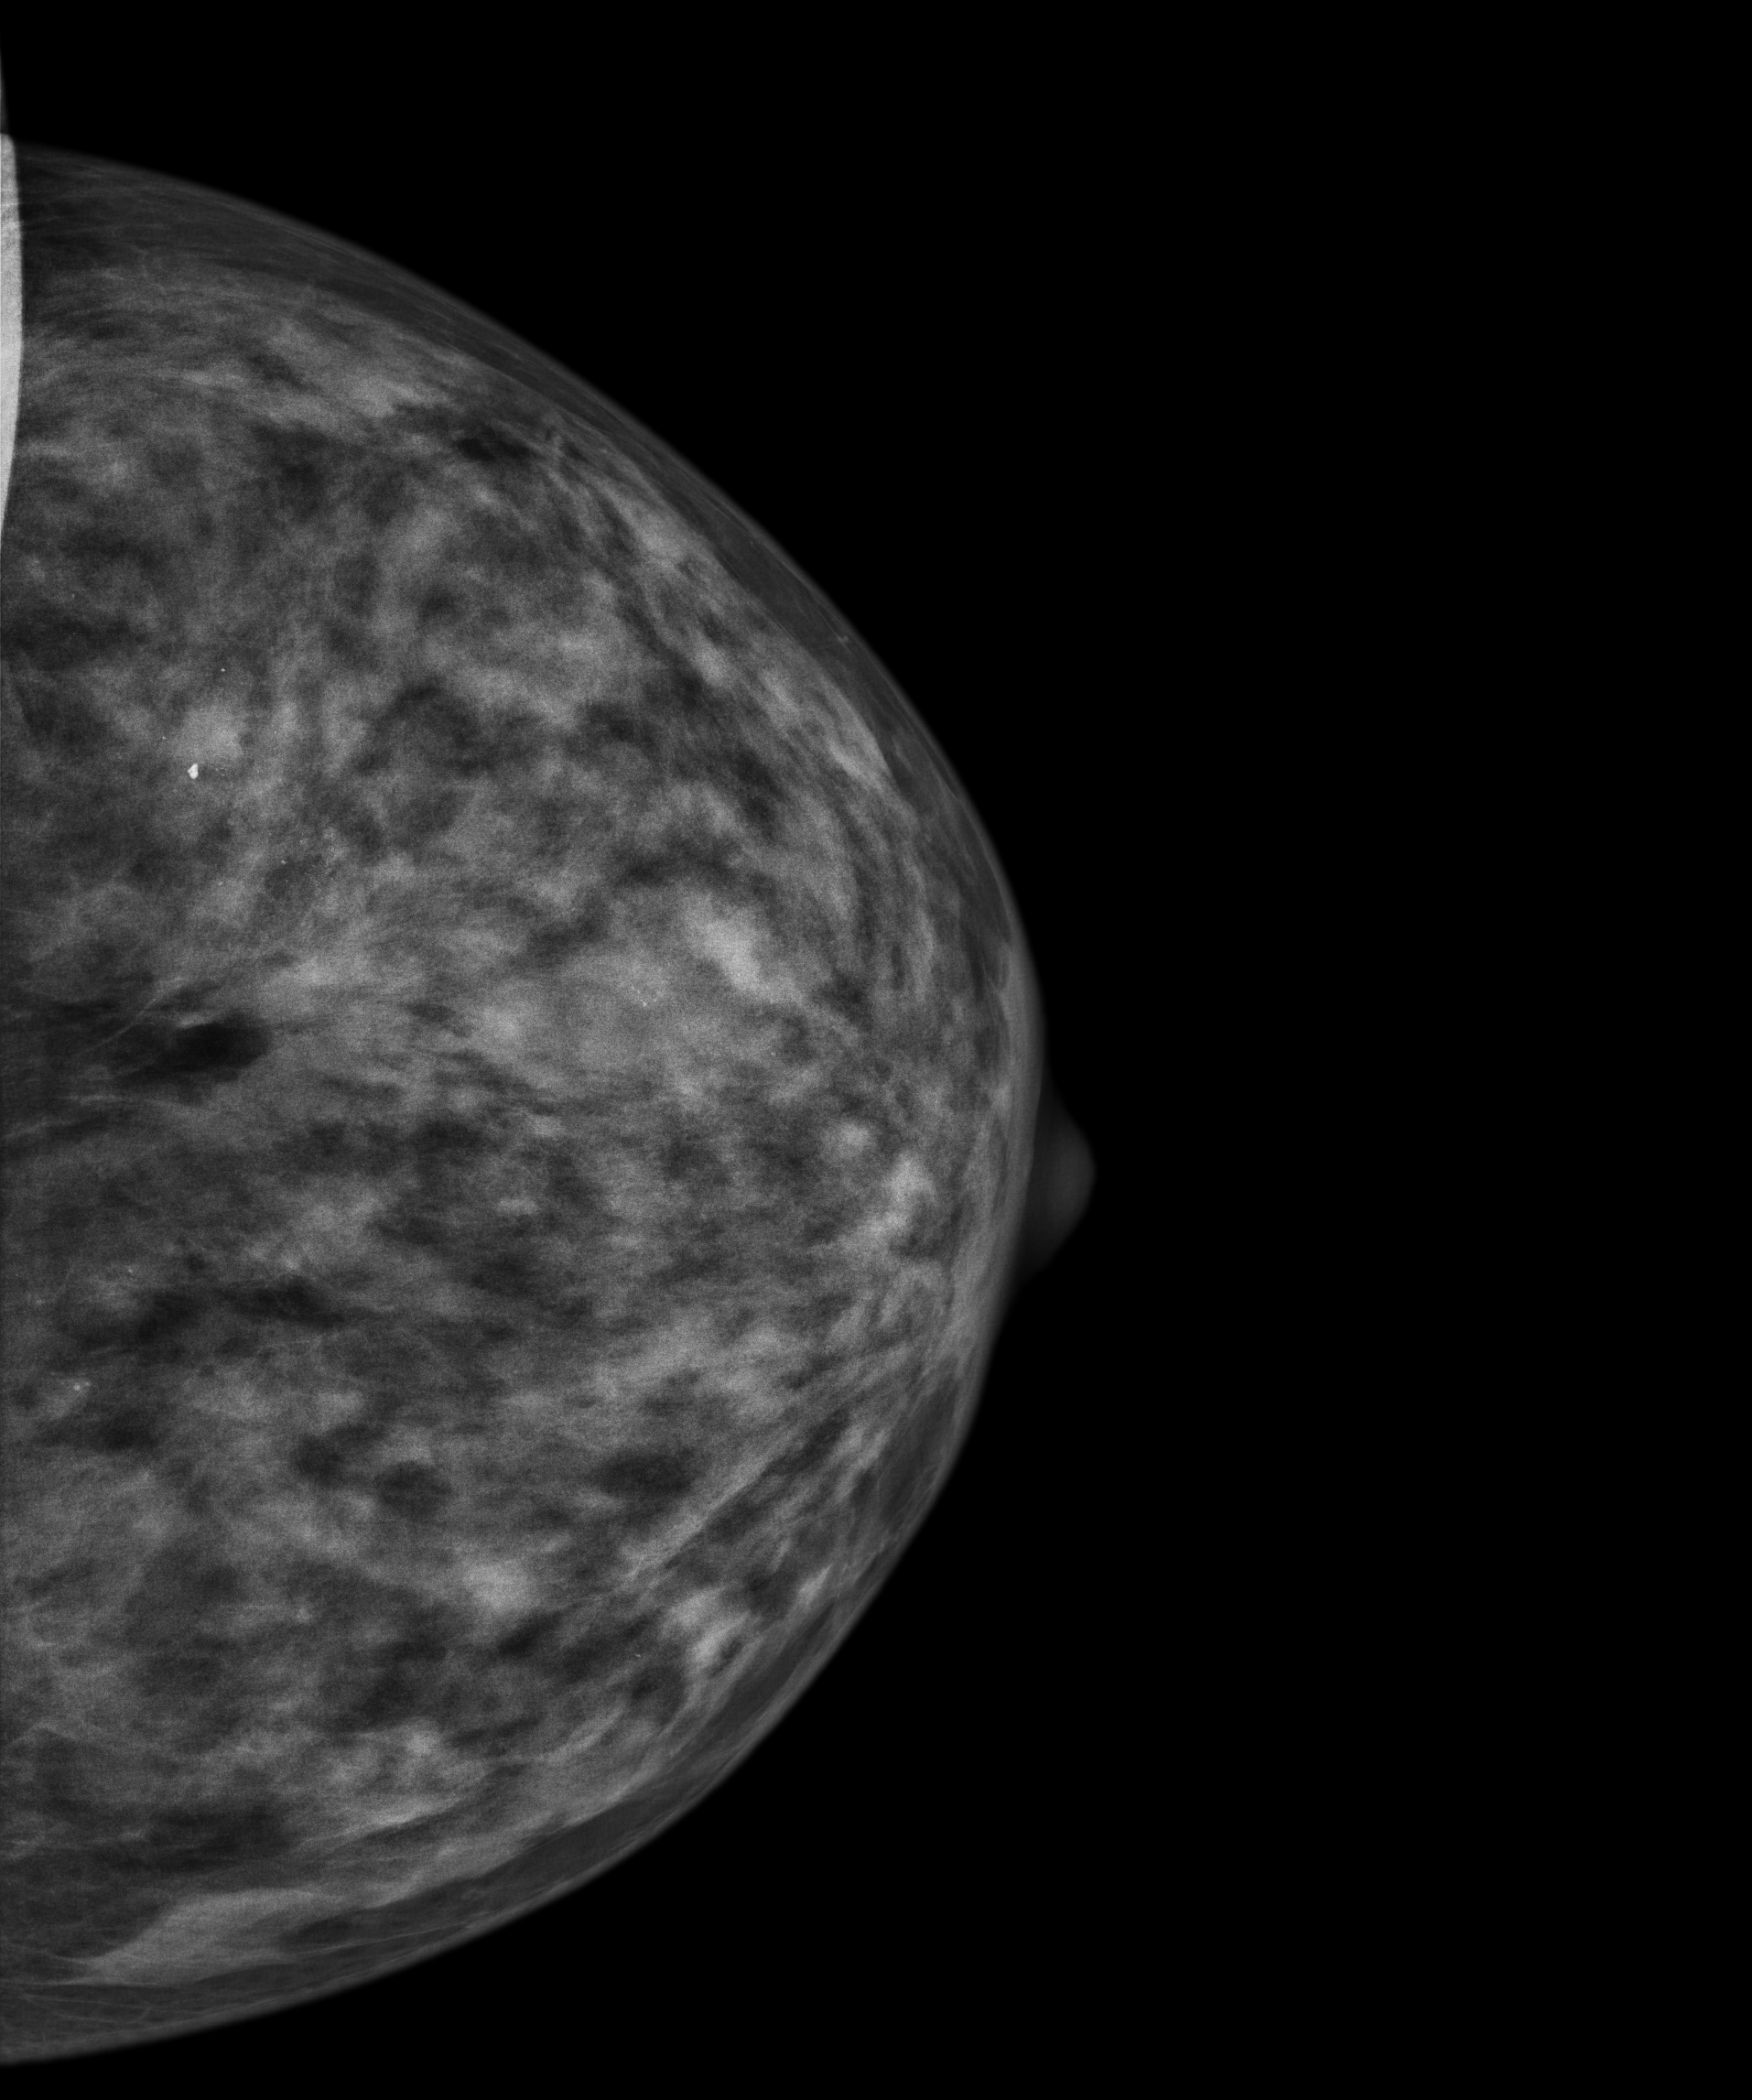
Left-breast mammogram, cranio-caudal. 46 y/o patient.
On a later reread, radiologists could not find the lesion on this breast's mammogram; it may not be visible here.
This breast has calcifications, pathology-confirmed benign.